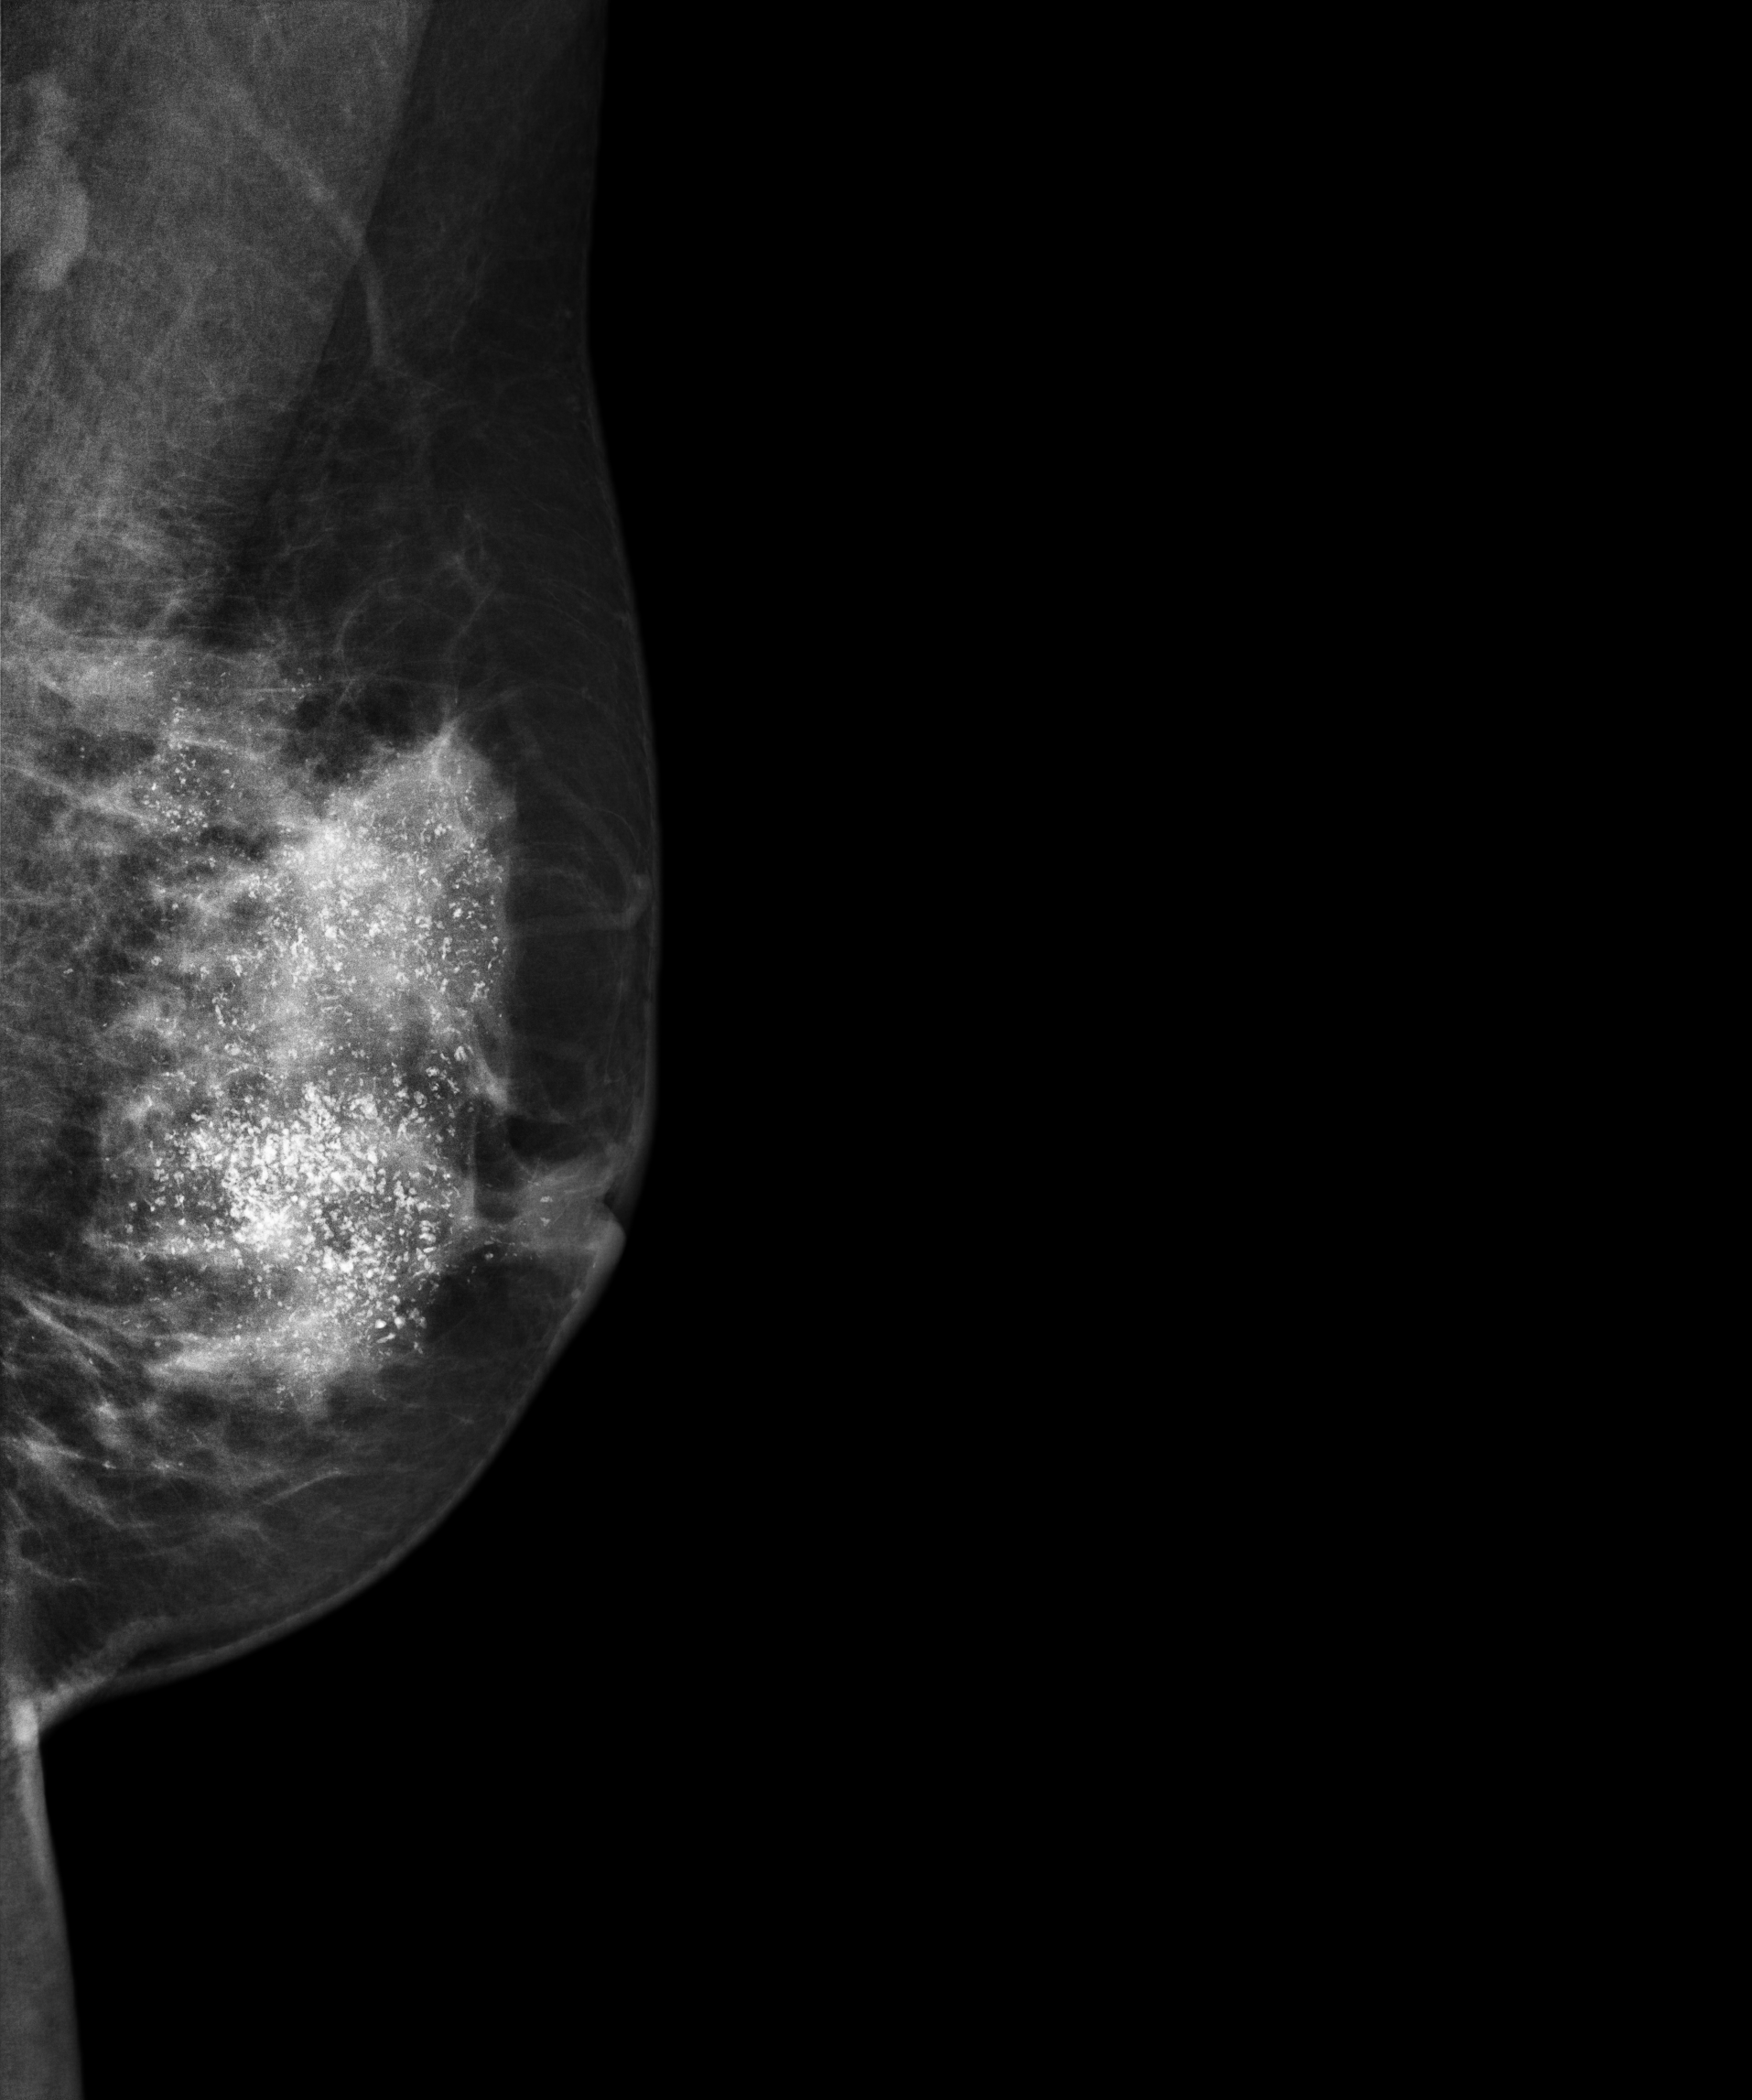
Medio-lateral oblique mammogram of the left breast. 54 y/o patient.
This breast has a mass and calcifications, biopsy-confirmed malignant. Molecular subtype: HER2-enriched.